CC mammogram of the right breast. 49 y/o patient.
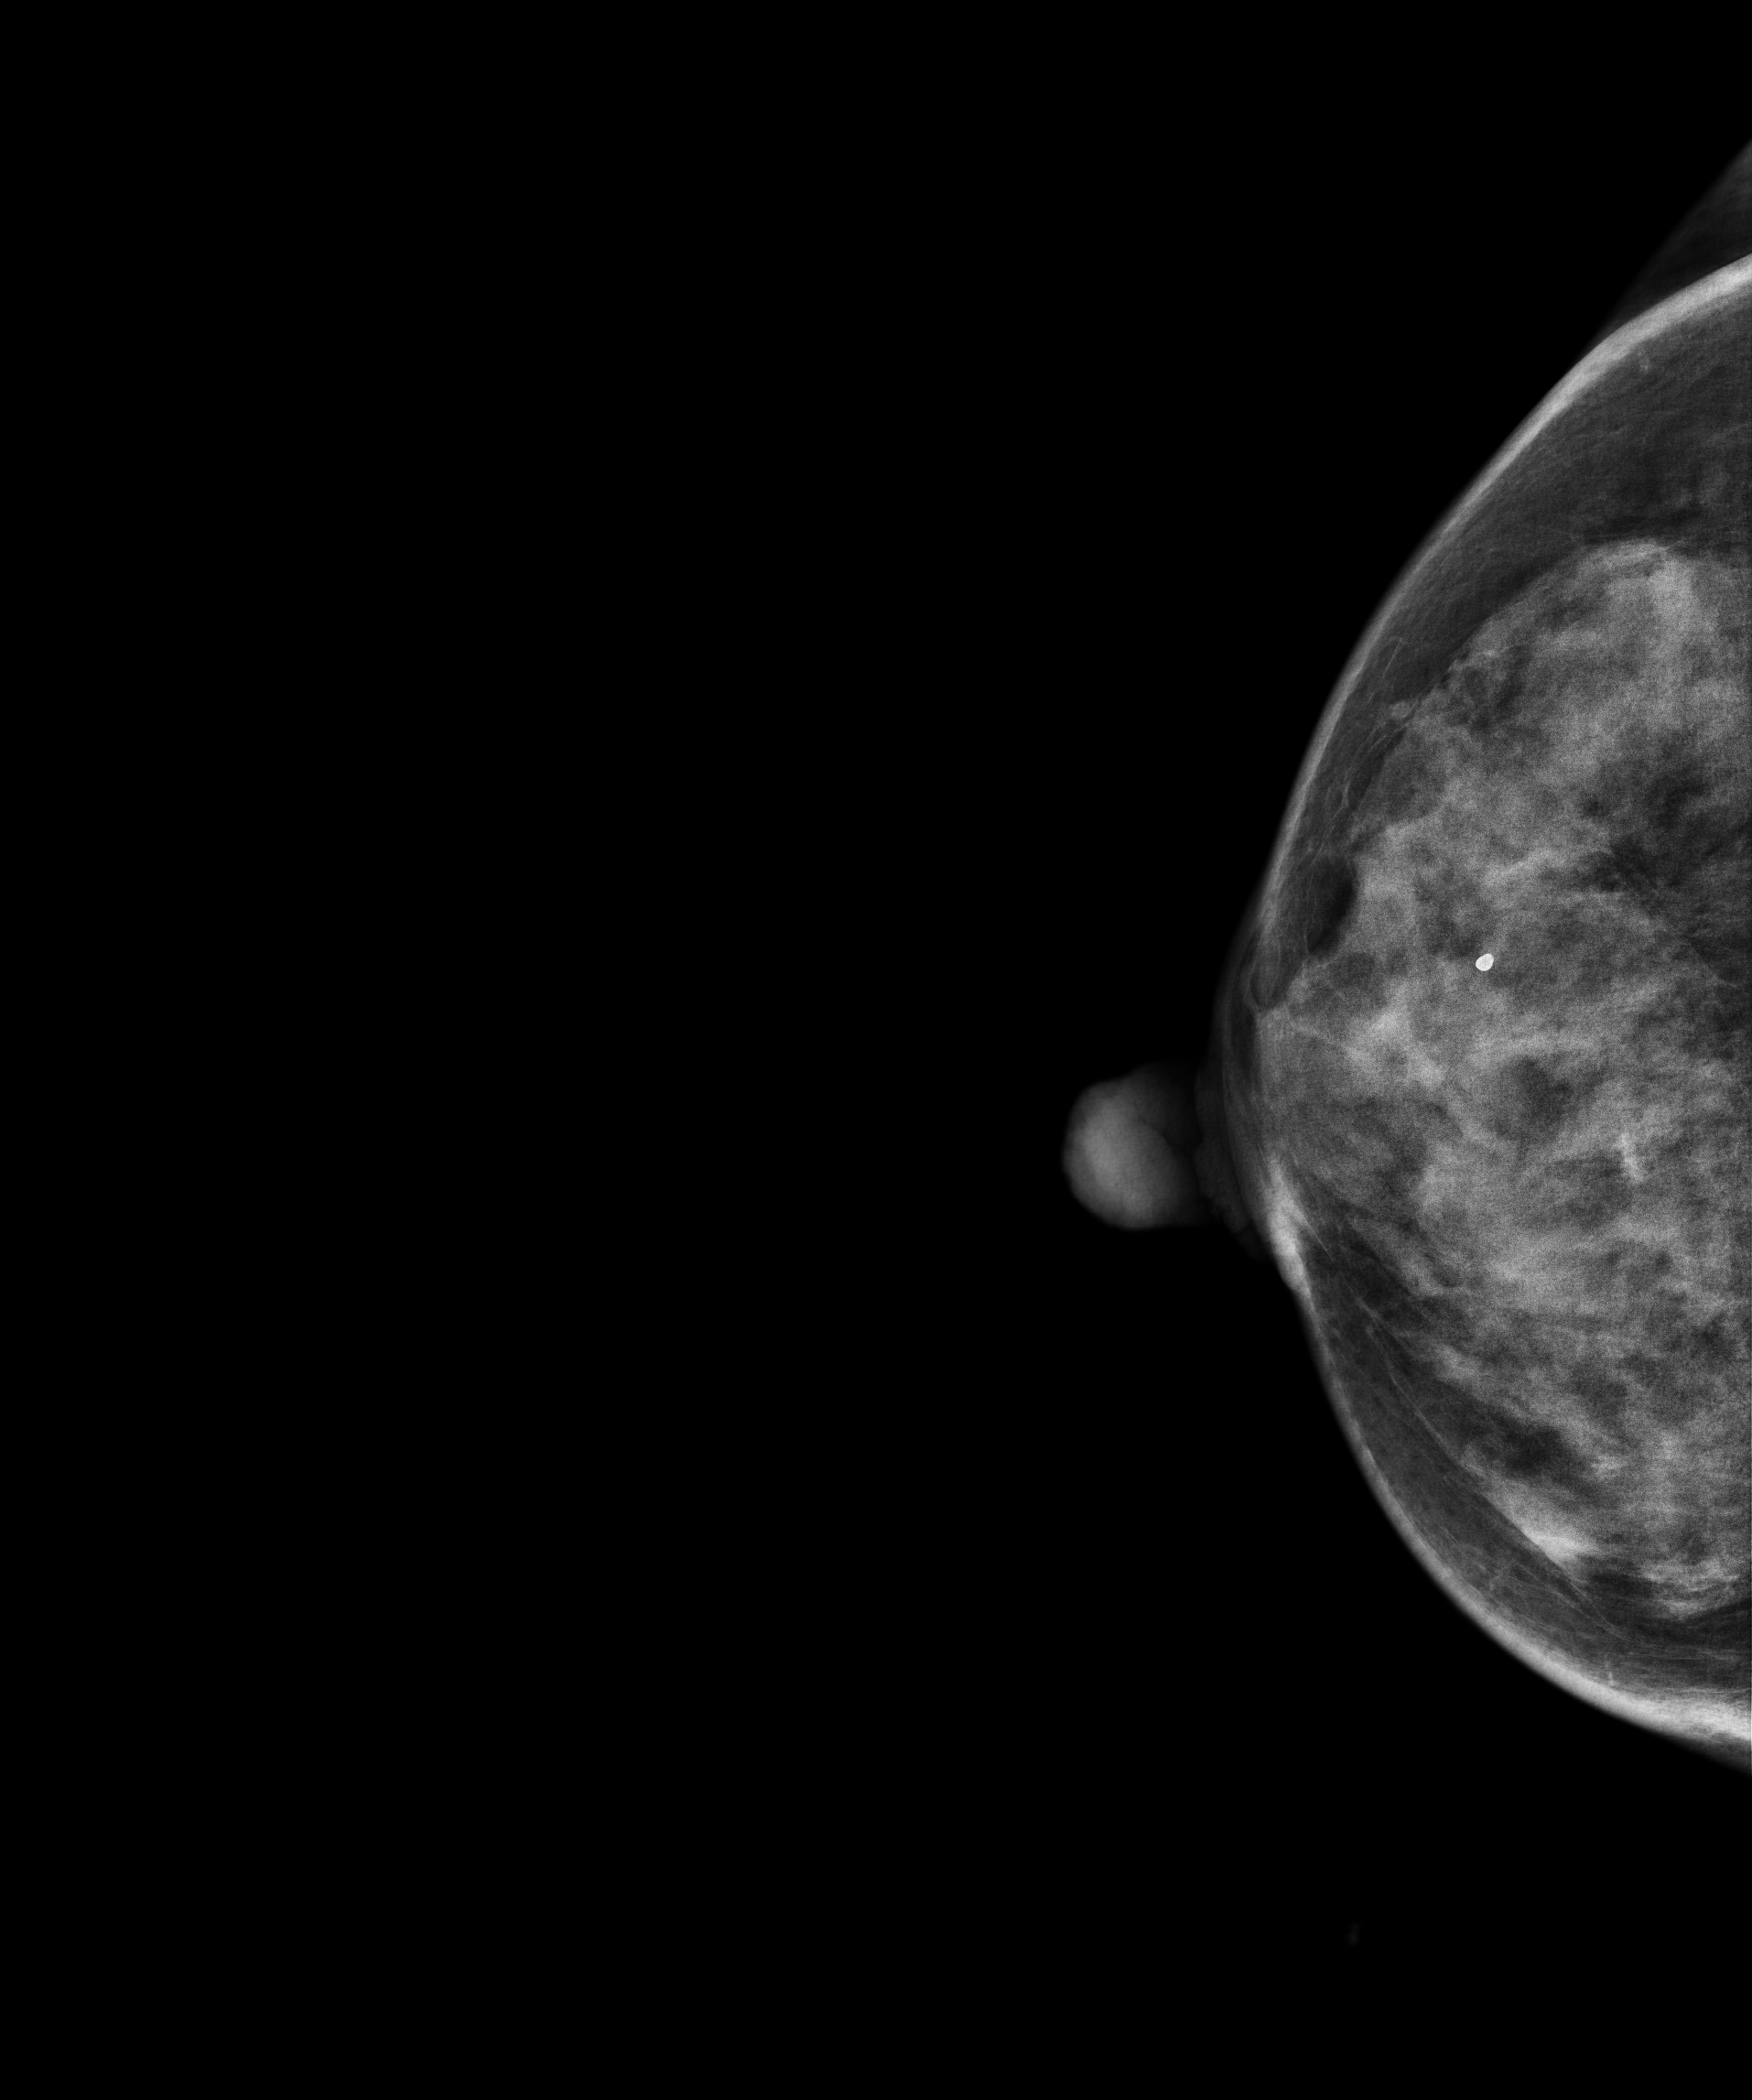
Contralateral breast — no documented abnormality on this side.